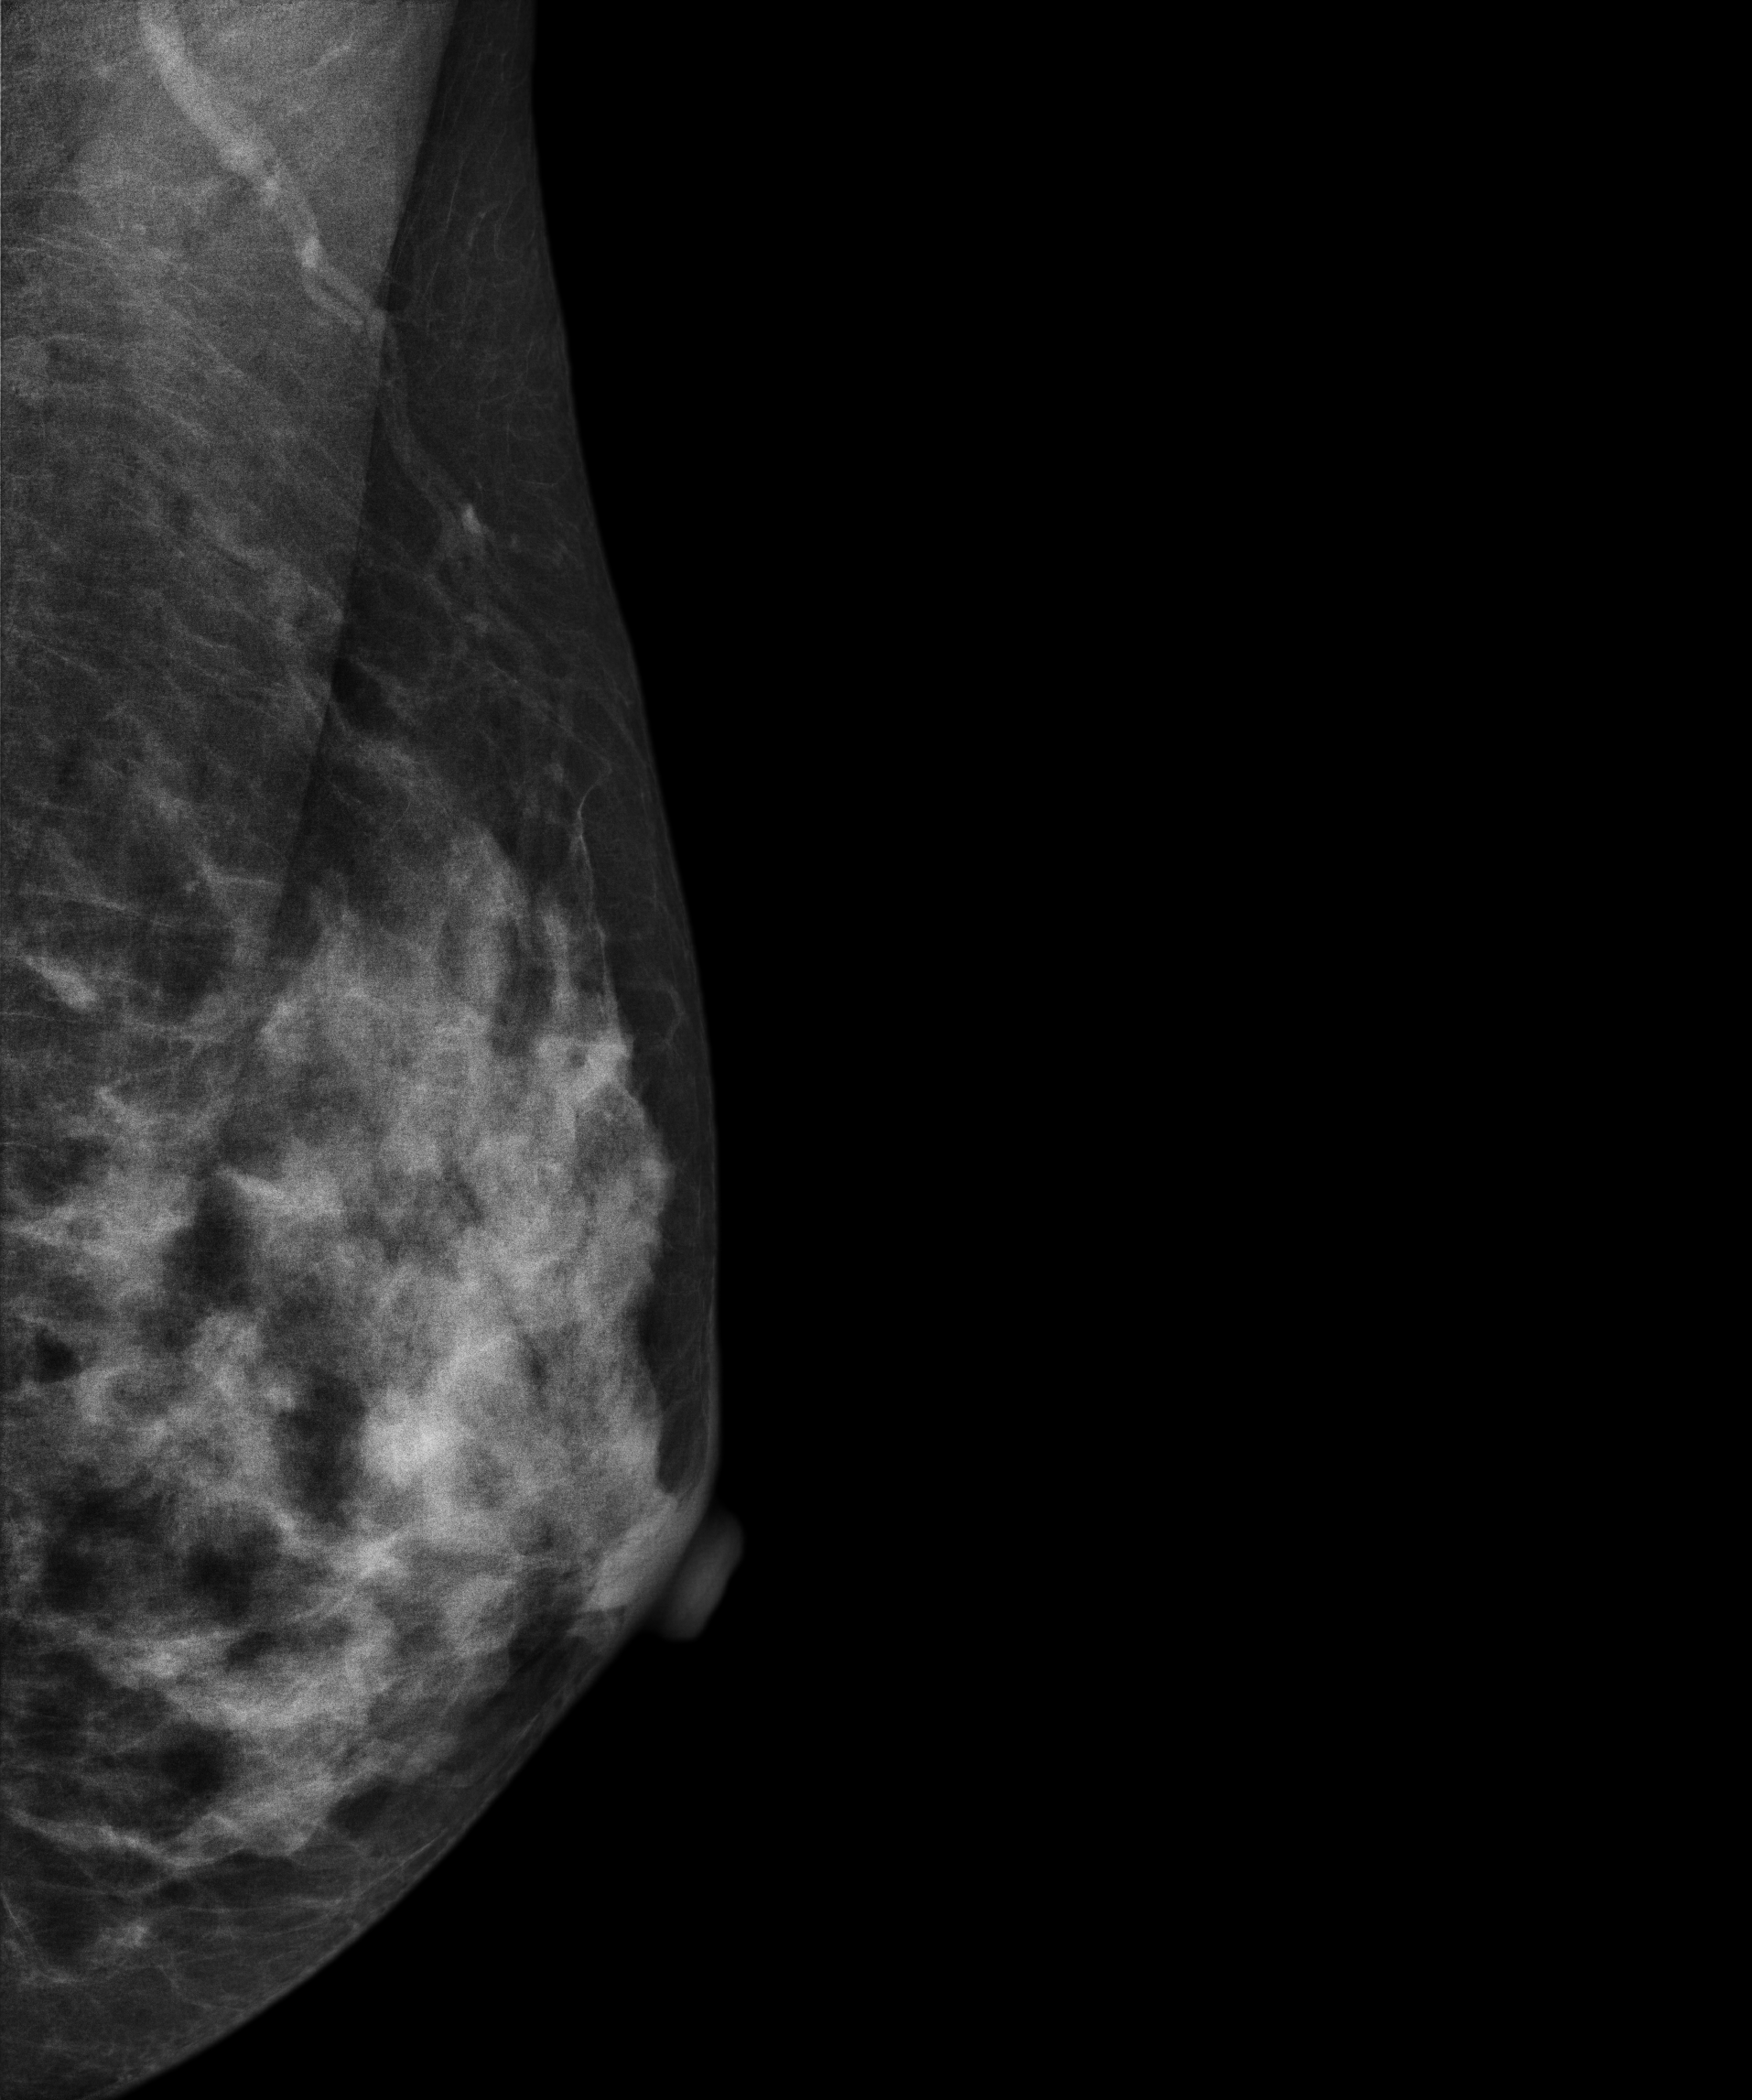
MLO mammogram of the left breast. 47 y/o patient.
This breast has a mass, histologically confirmed benign.